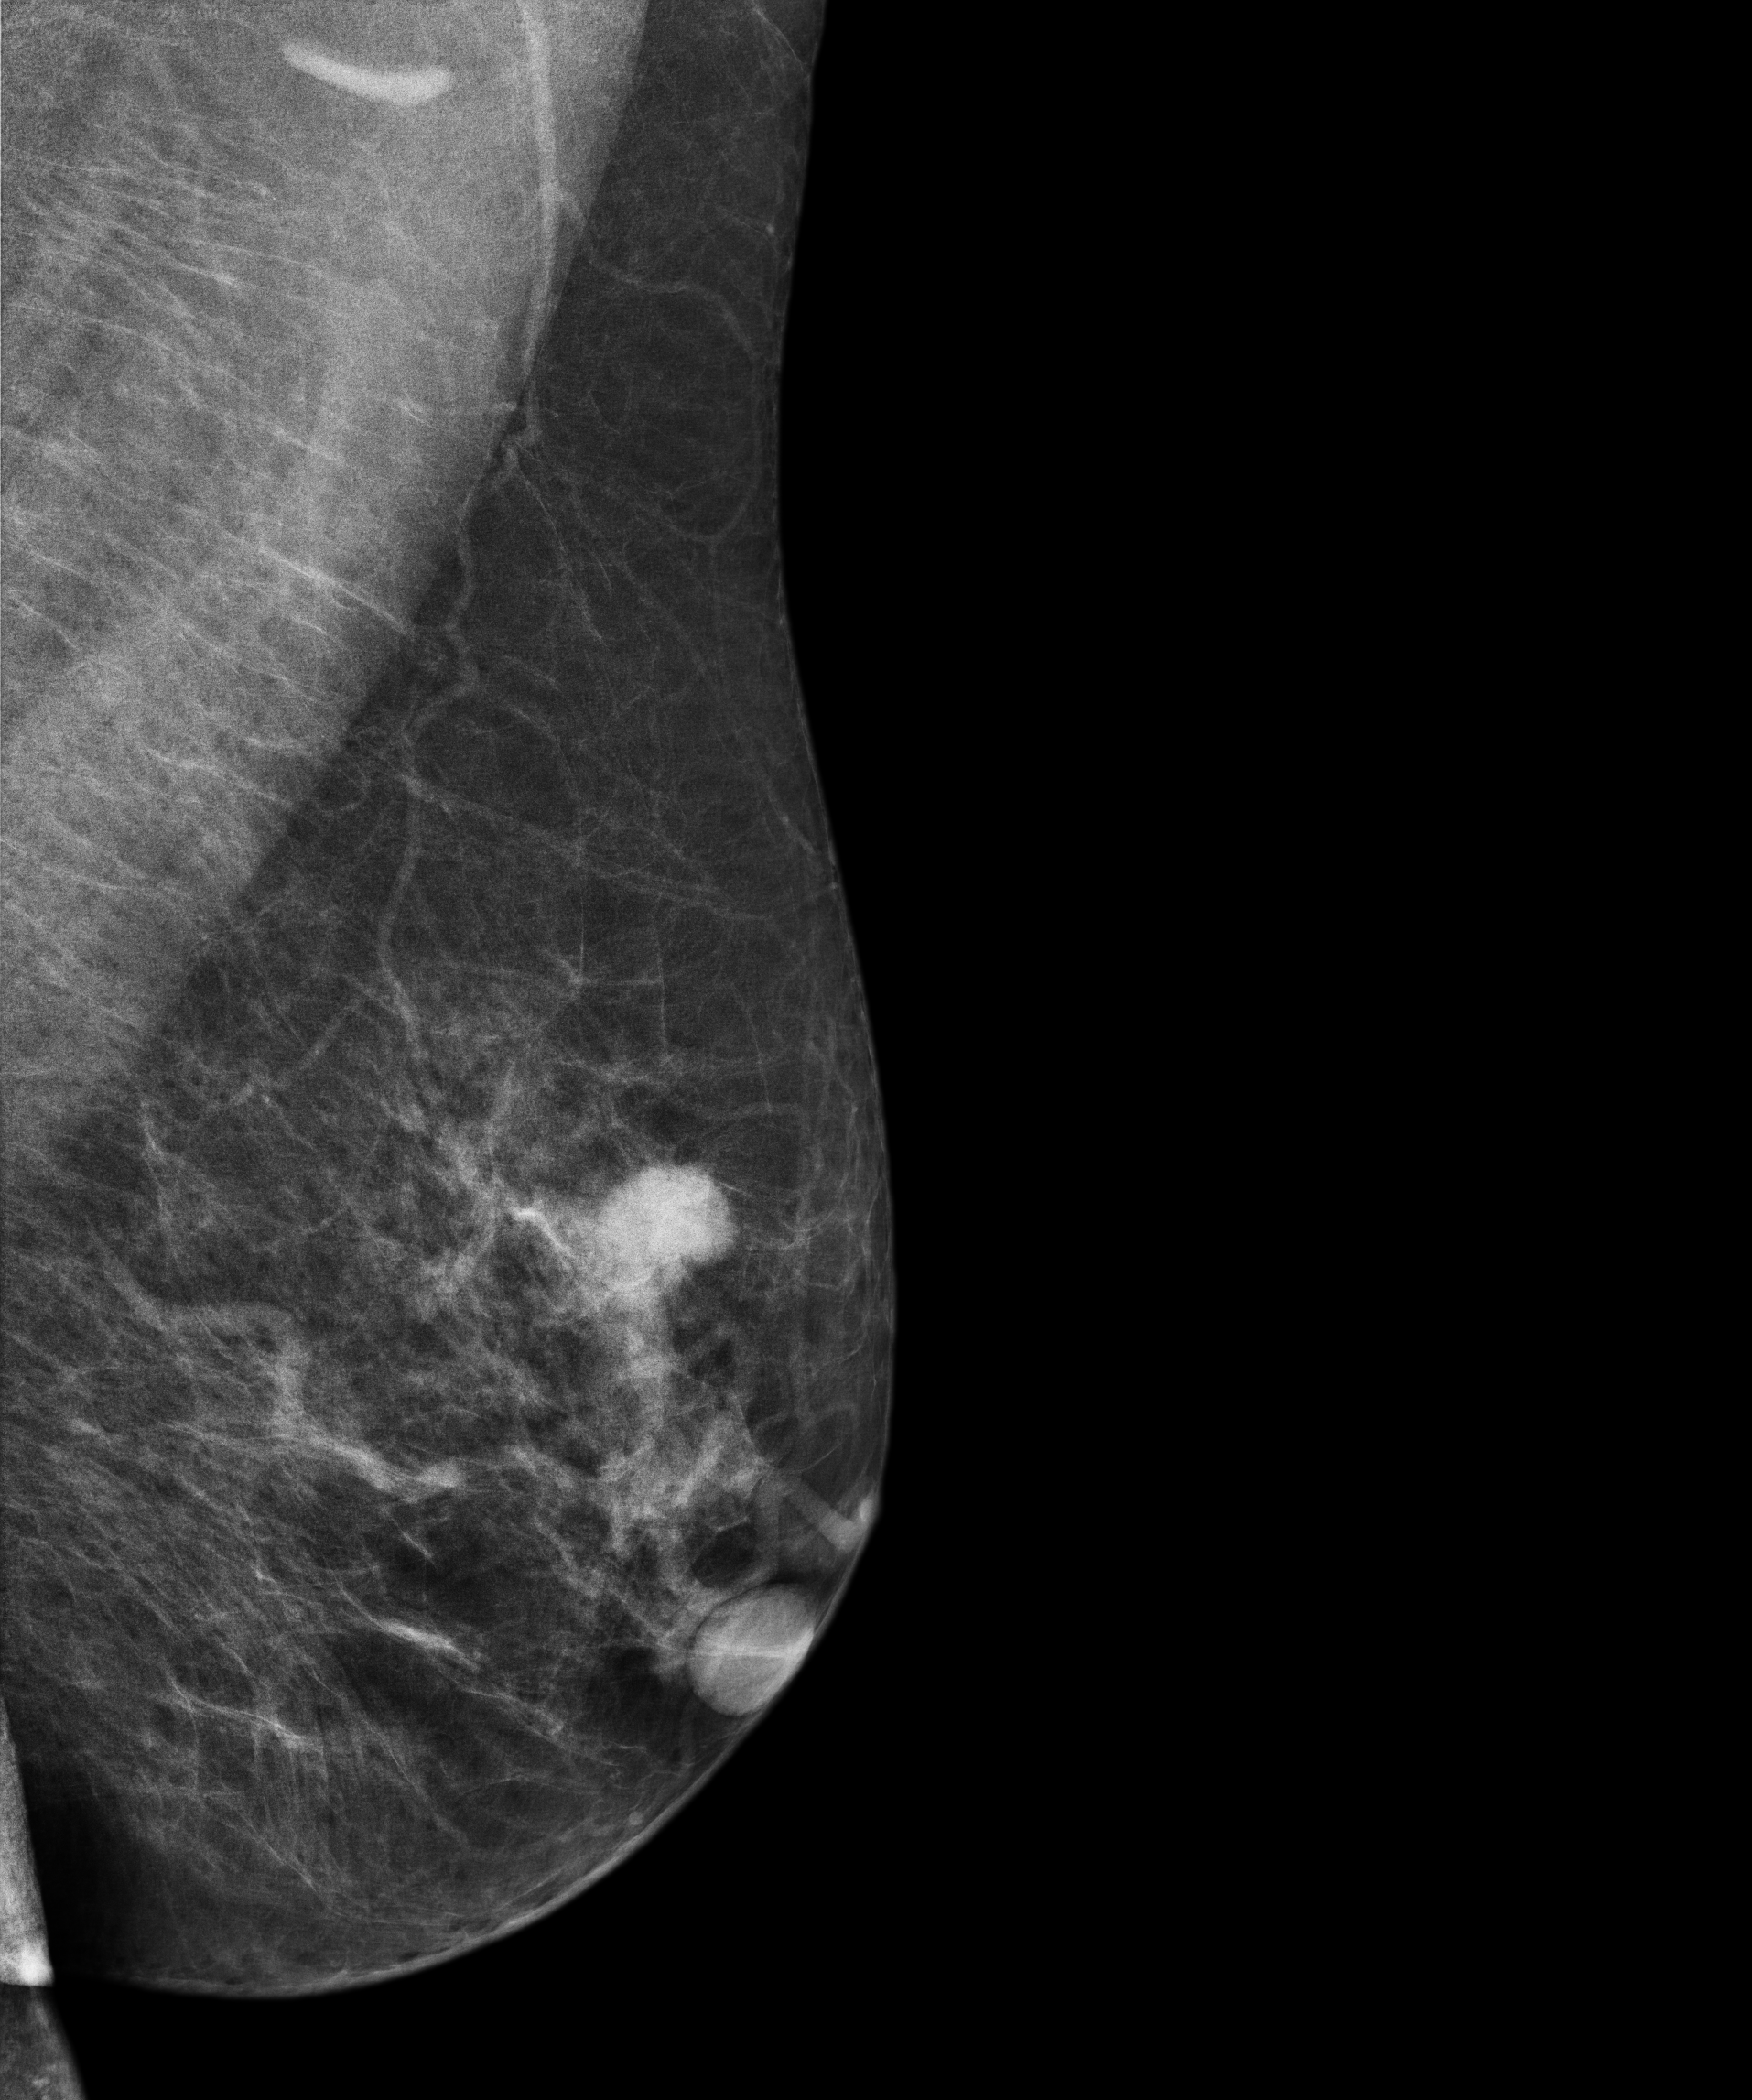
Digital mammography. Left breast, medio-lateral oblique projection. Patient age 70.
This breast has a mass, biopsy-proven malignant.